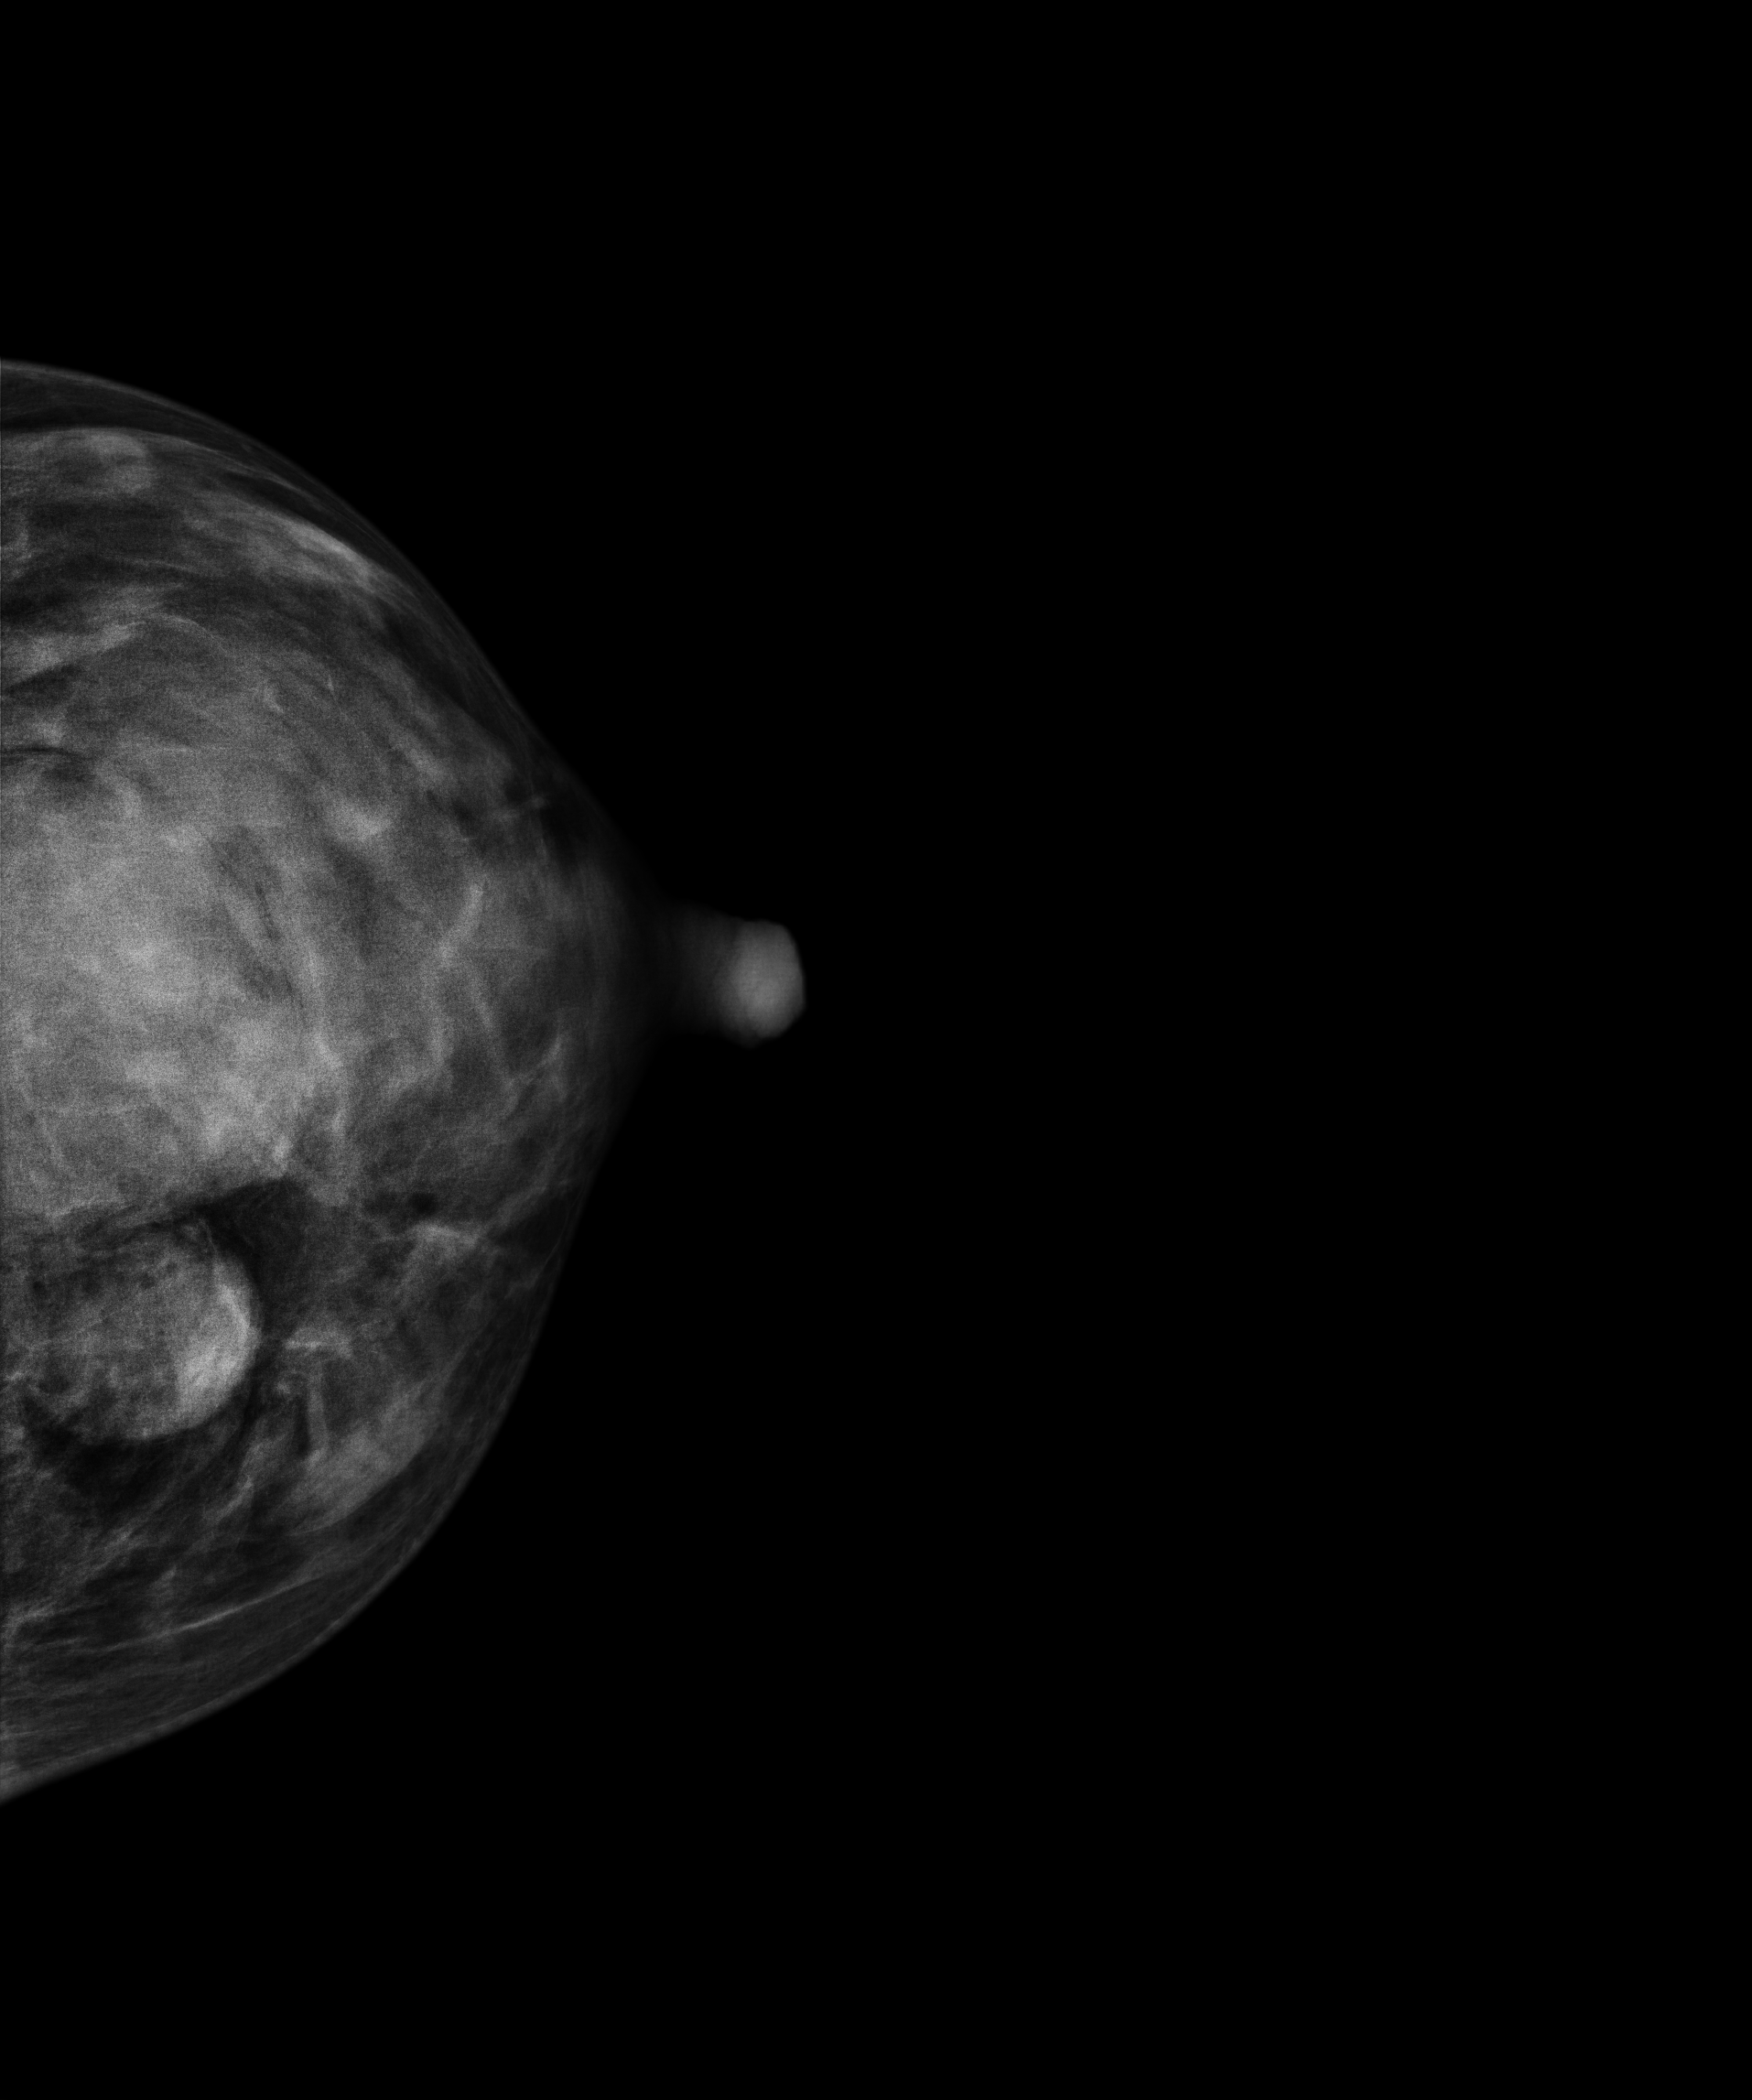
Mammogram, left breast, cranio-caudal view. 39-year-old patient.
This breast has a mass, biopsy-proven benign.